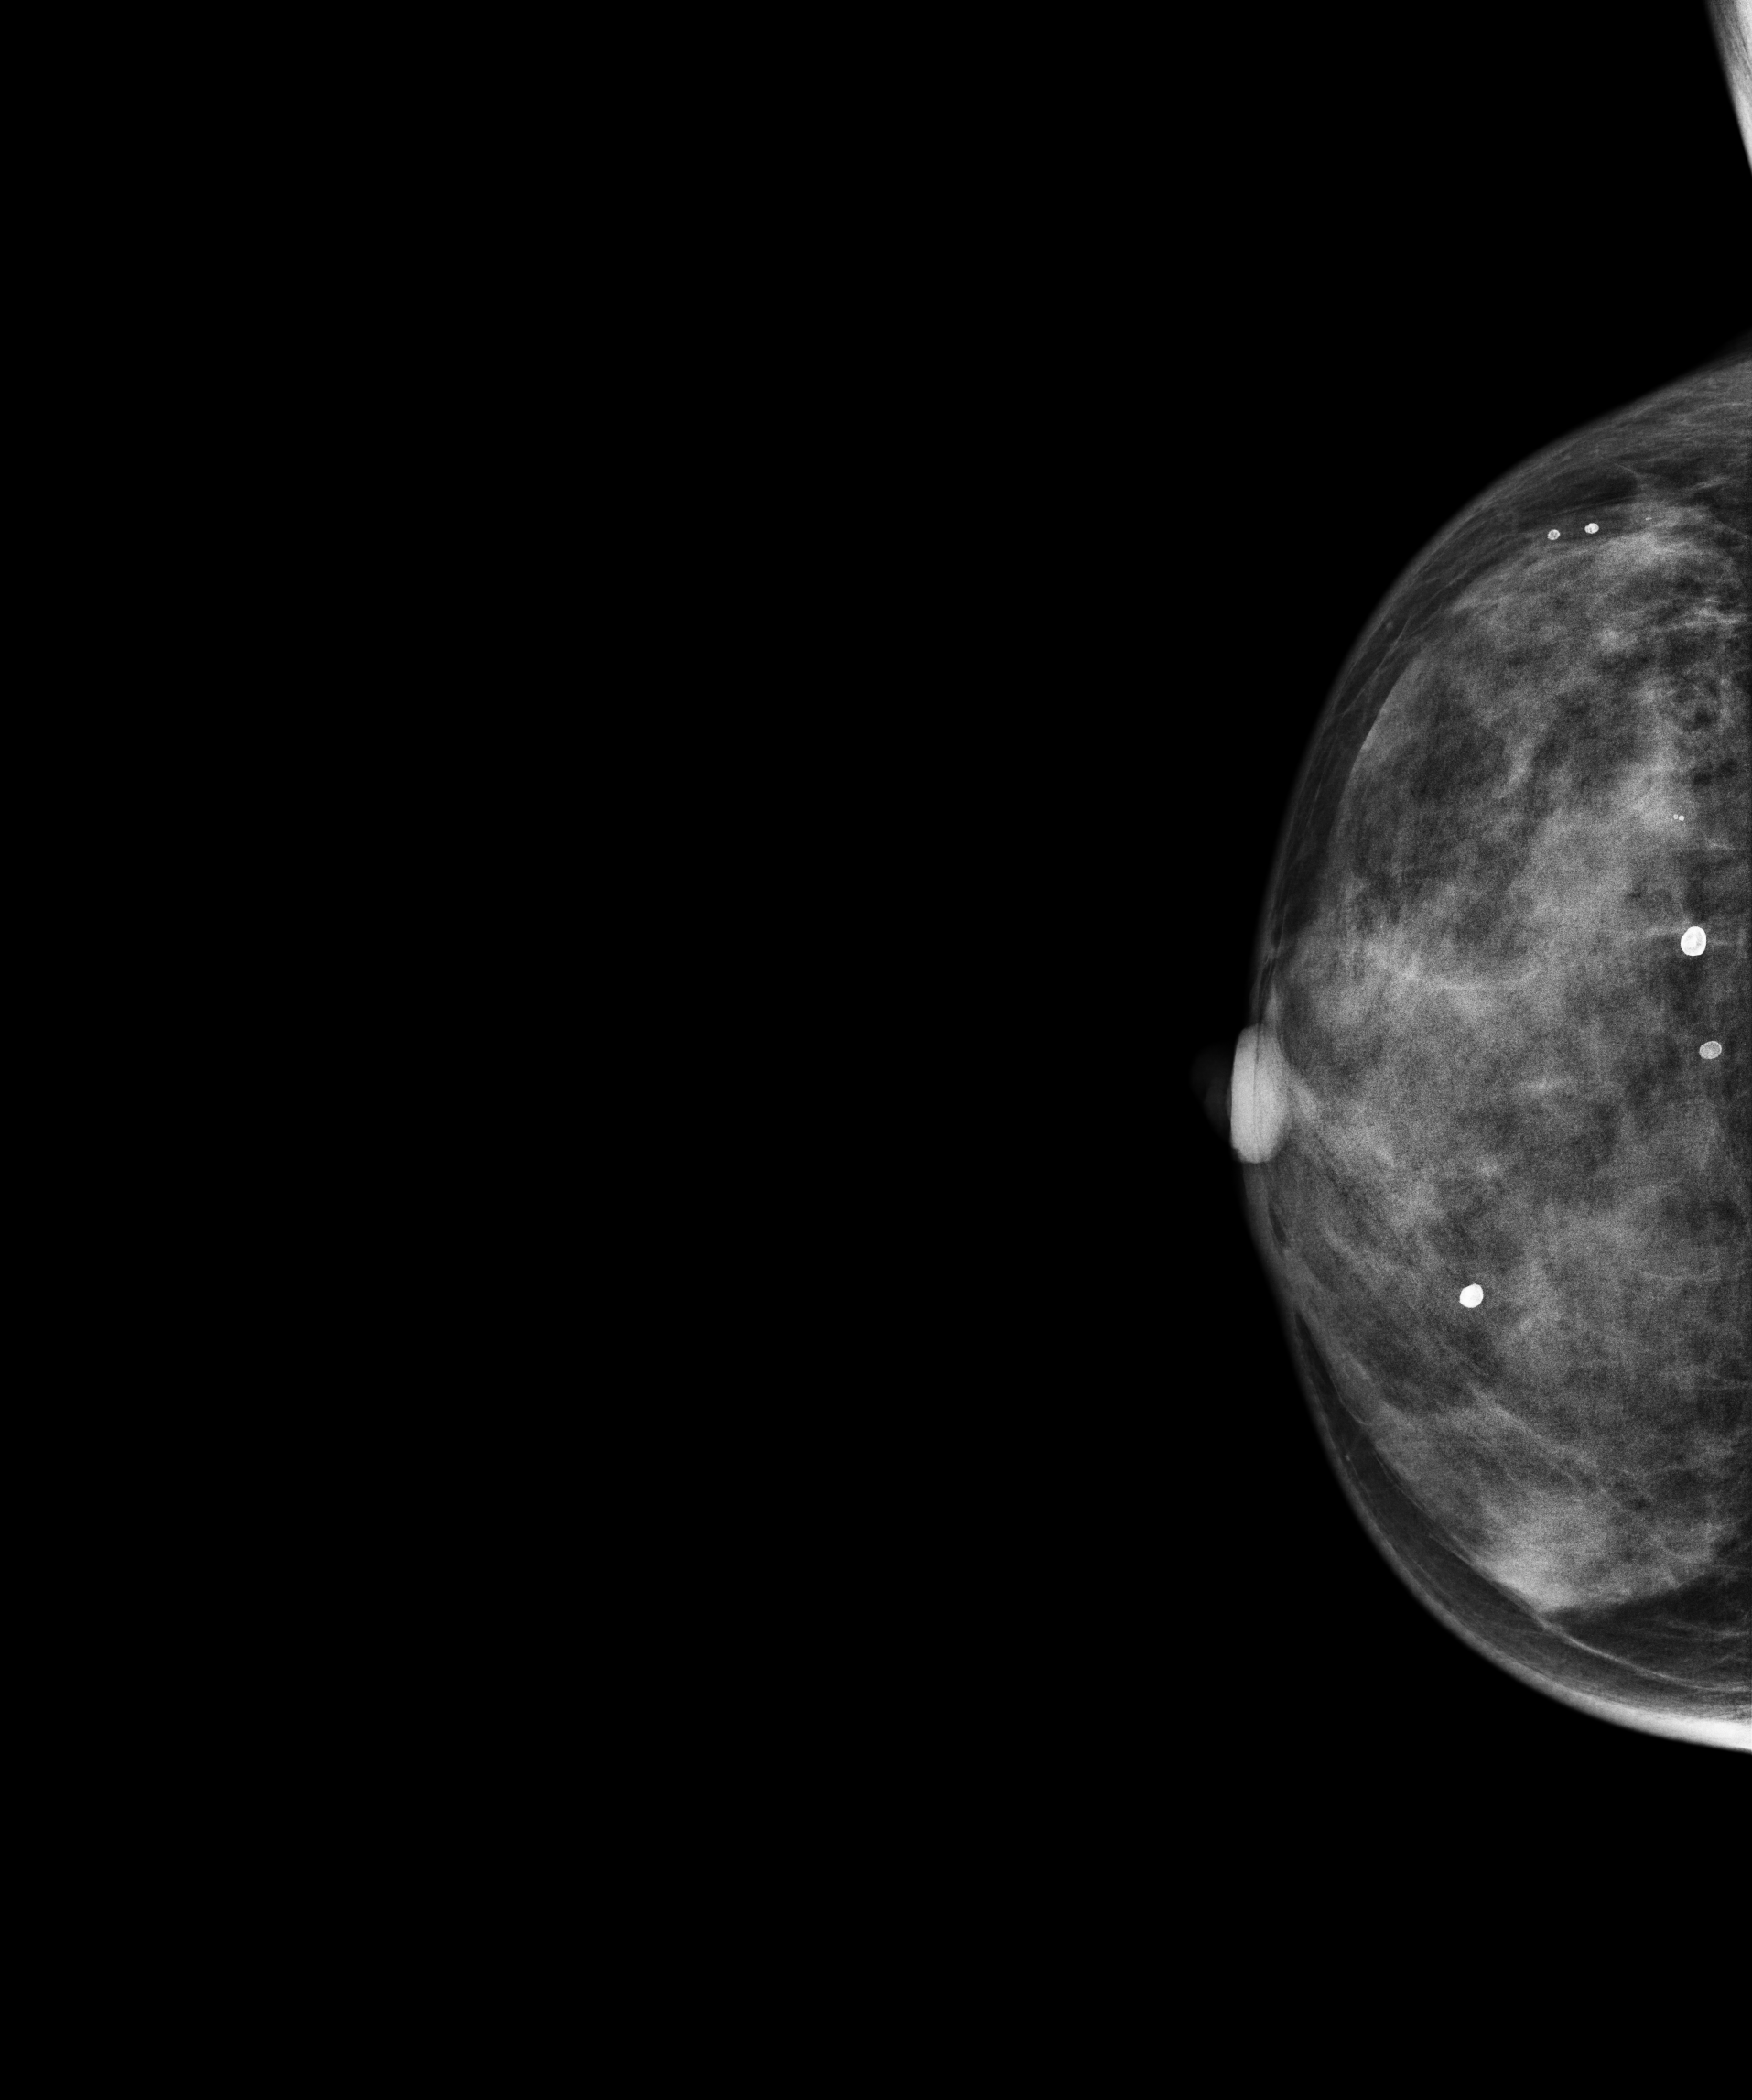
Digital mammography. Right breast, cranio-caudal projection. Patient age 44.
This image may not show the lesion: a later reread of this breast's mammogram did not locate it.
This breast has a mass and calcifications, histologically confirmed malignant. Molecular subtype: luminal B.